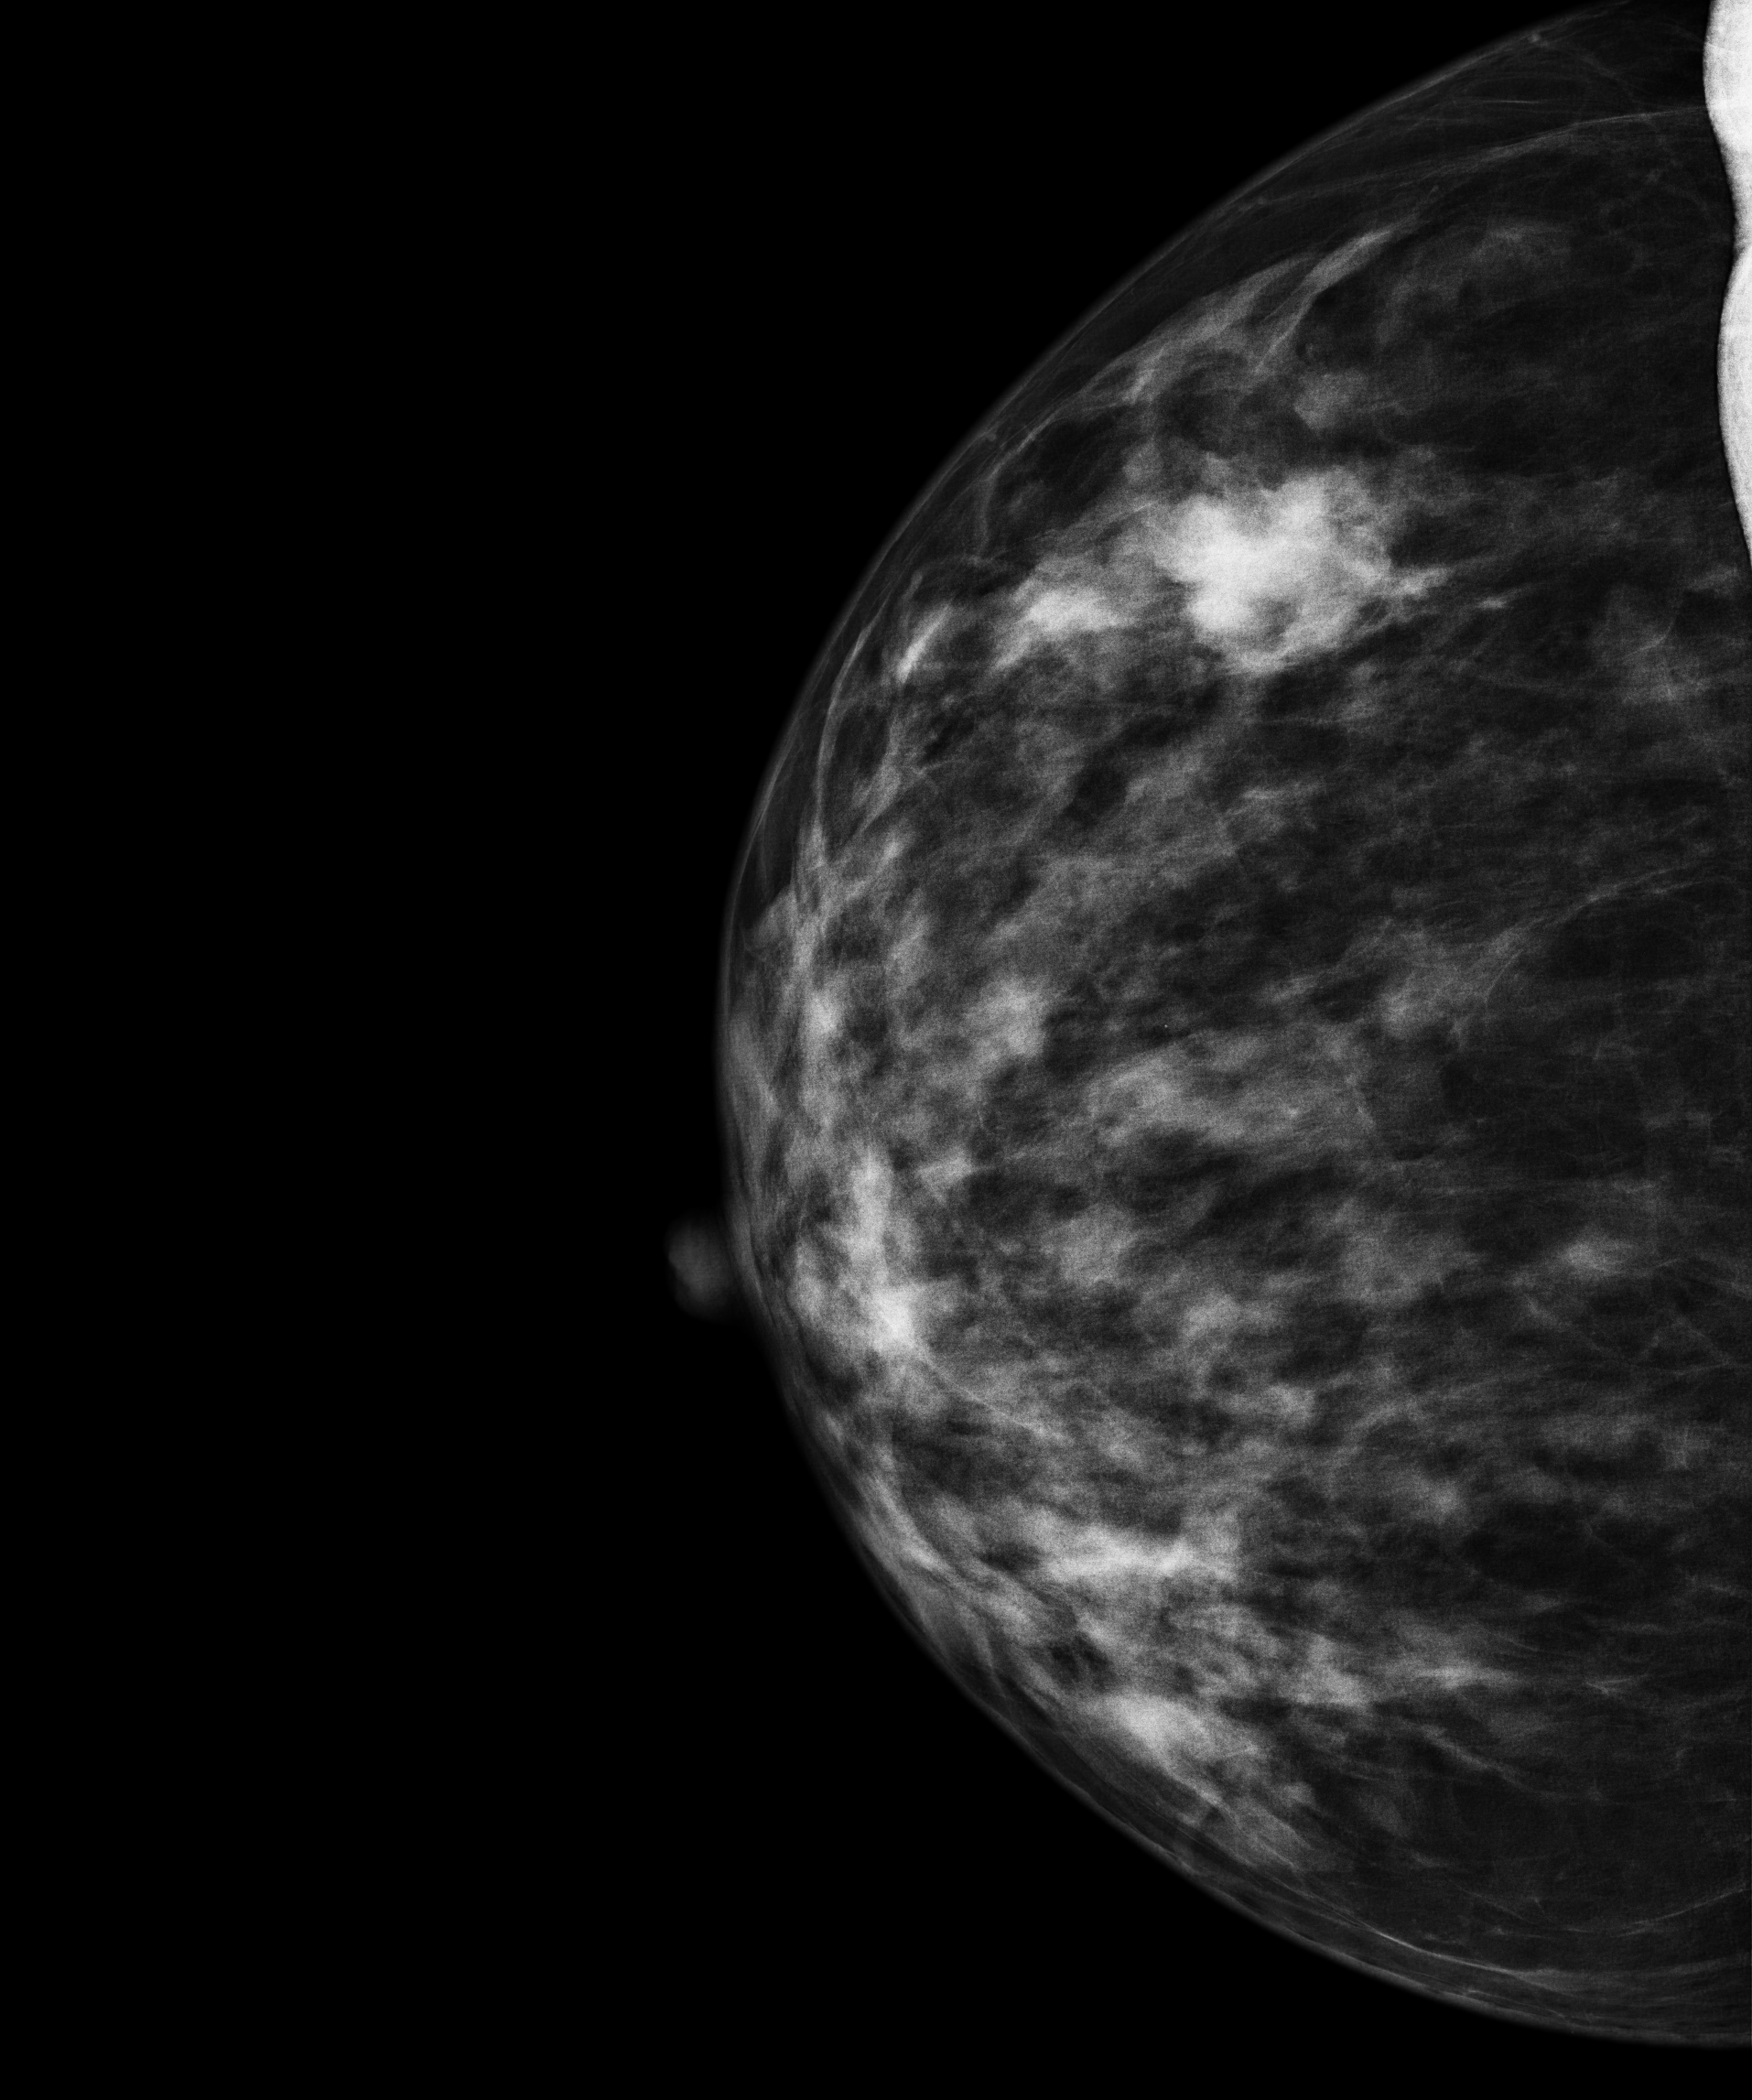
Digital mammography. Right breast, CC projection. Patient age 55.
This breast has a mass, pathology-confirmed malignant. Molecular subtype: luminal B.